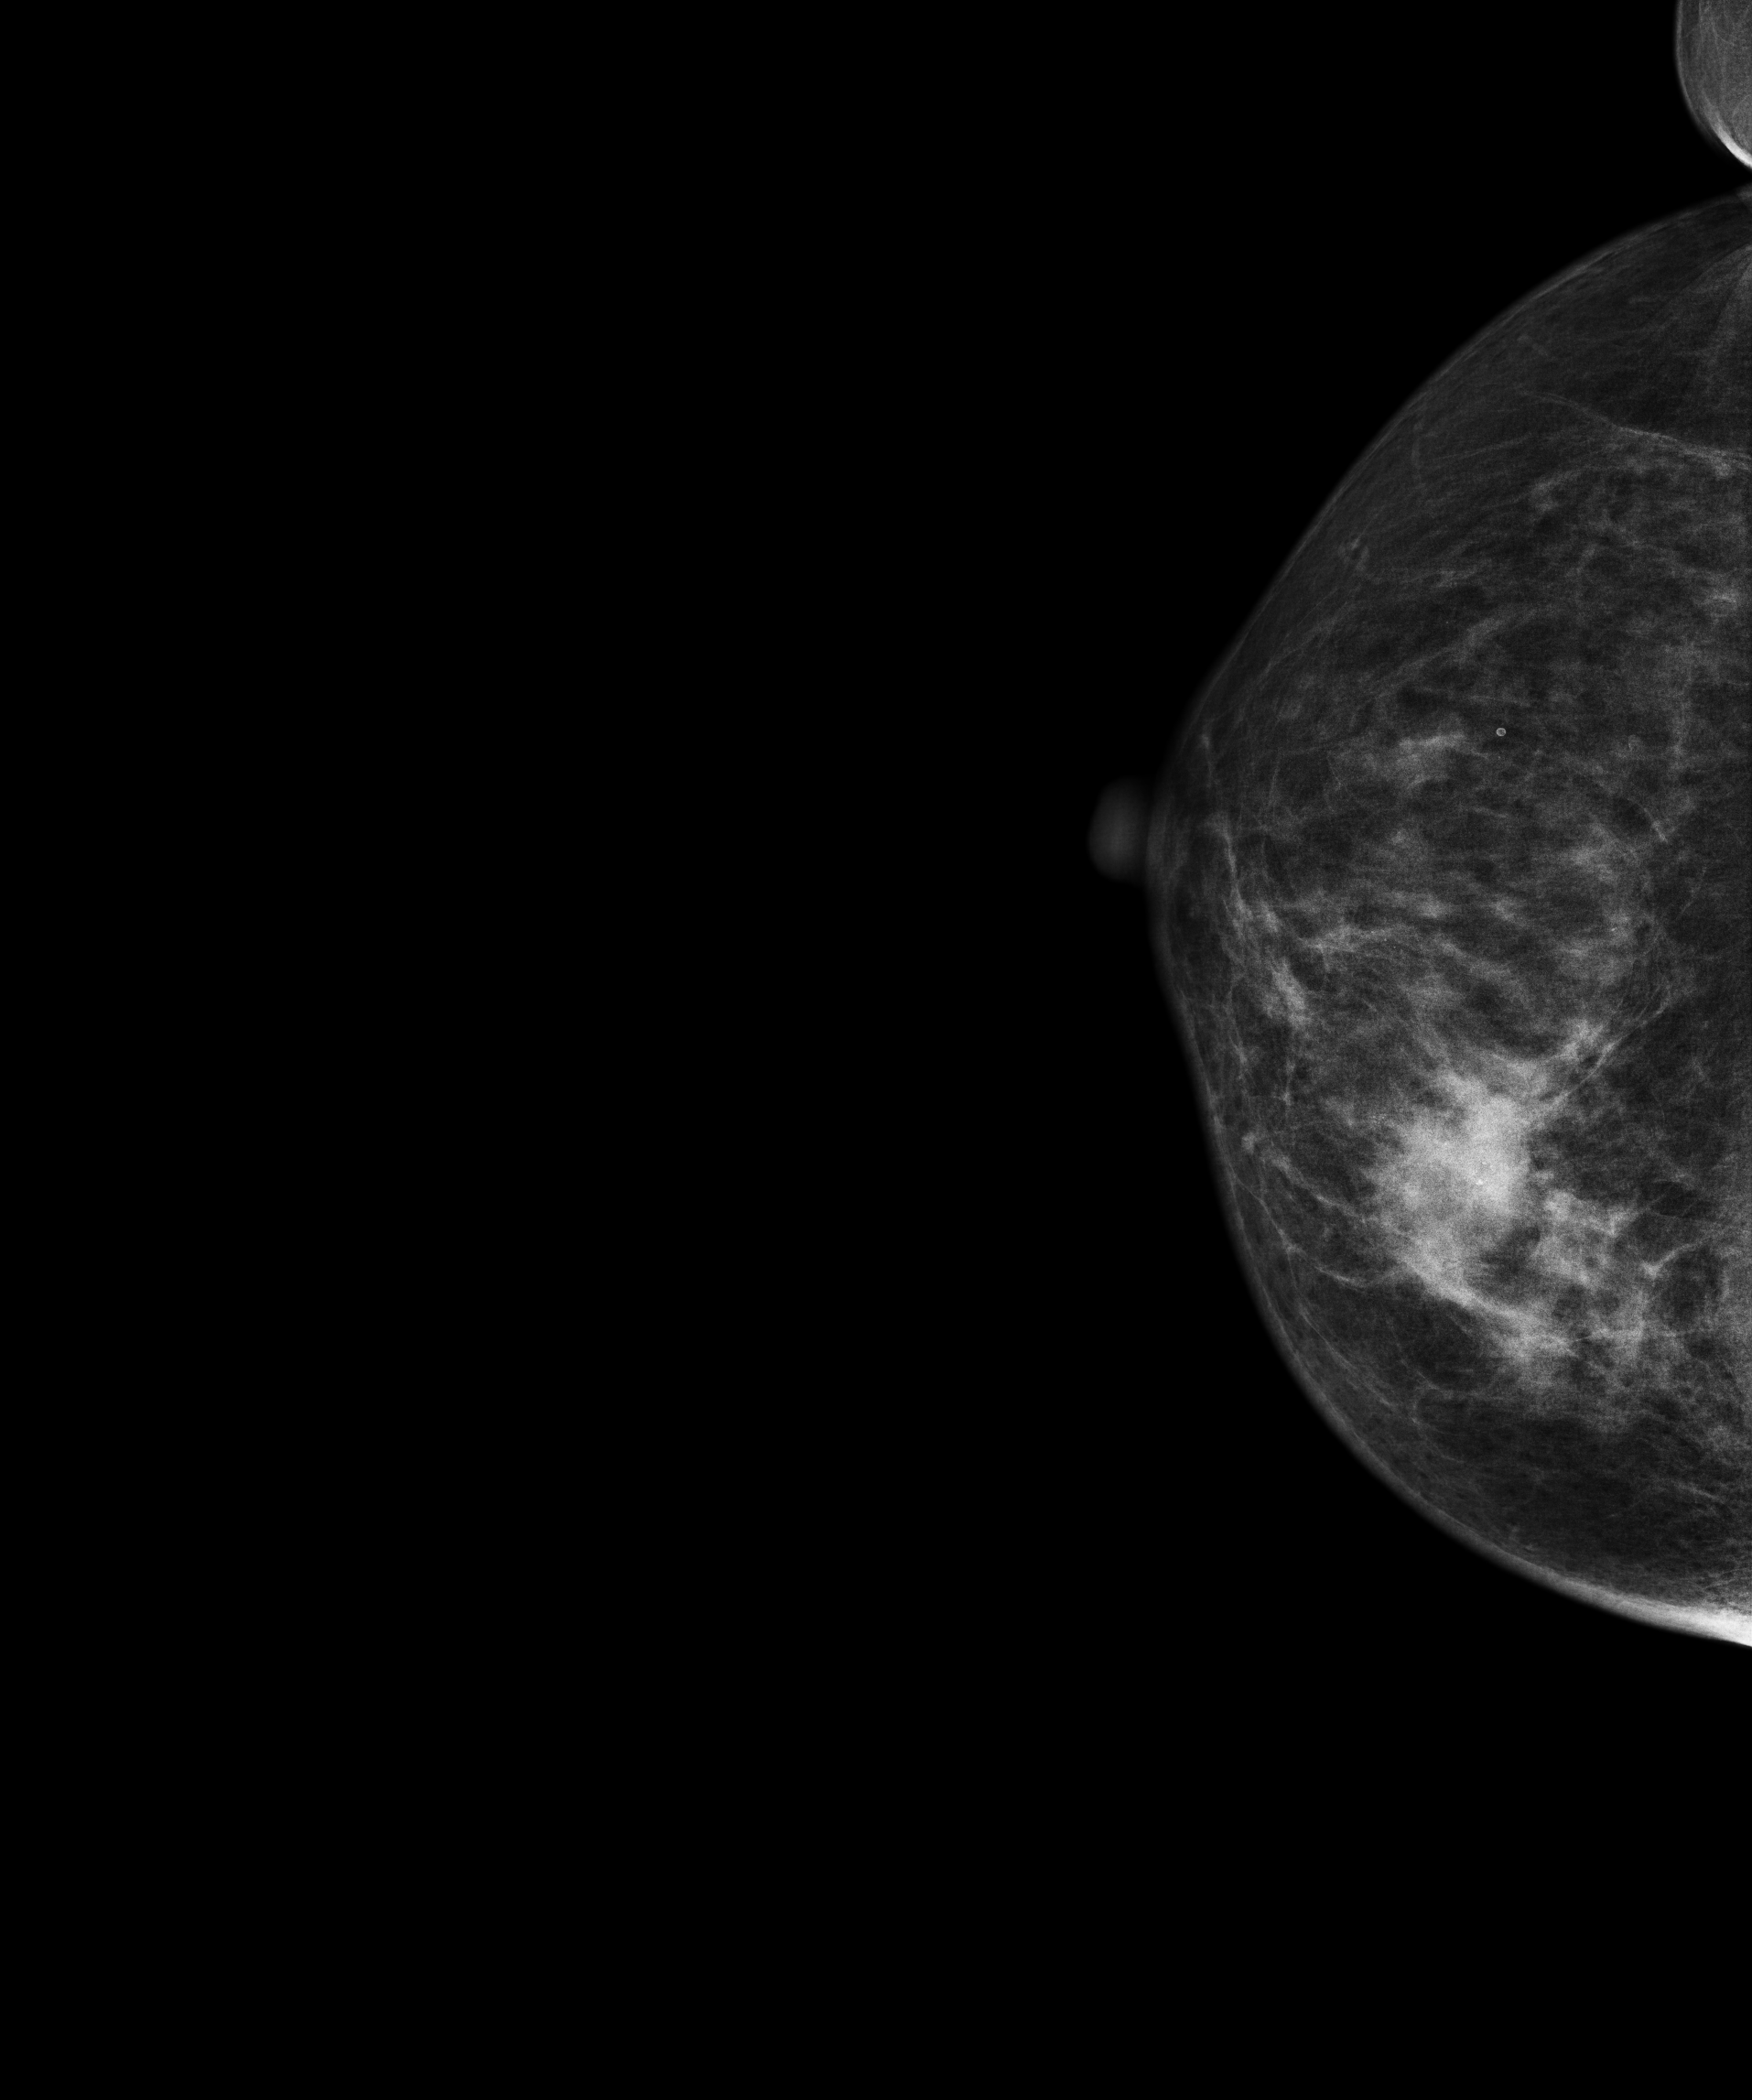
Digital mammography. Right breast, cranio-caudal projection. 59 y/o patient.
This breast has a mass and calcifications, pathology-confirmed malignant.